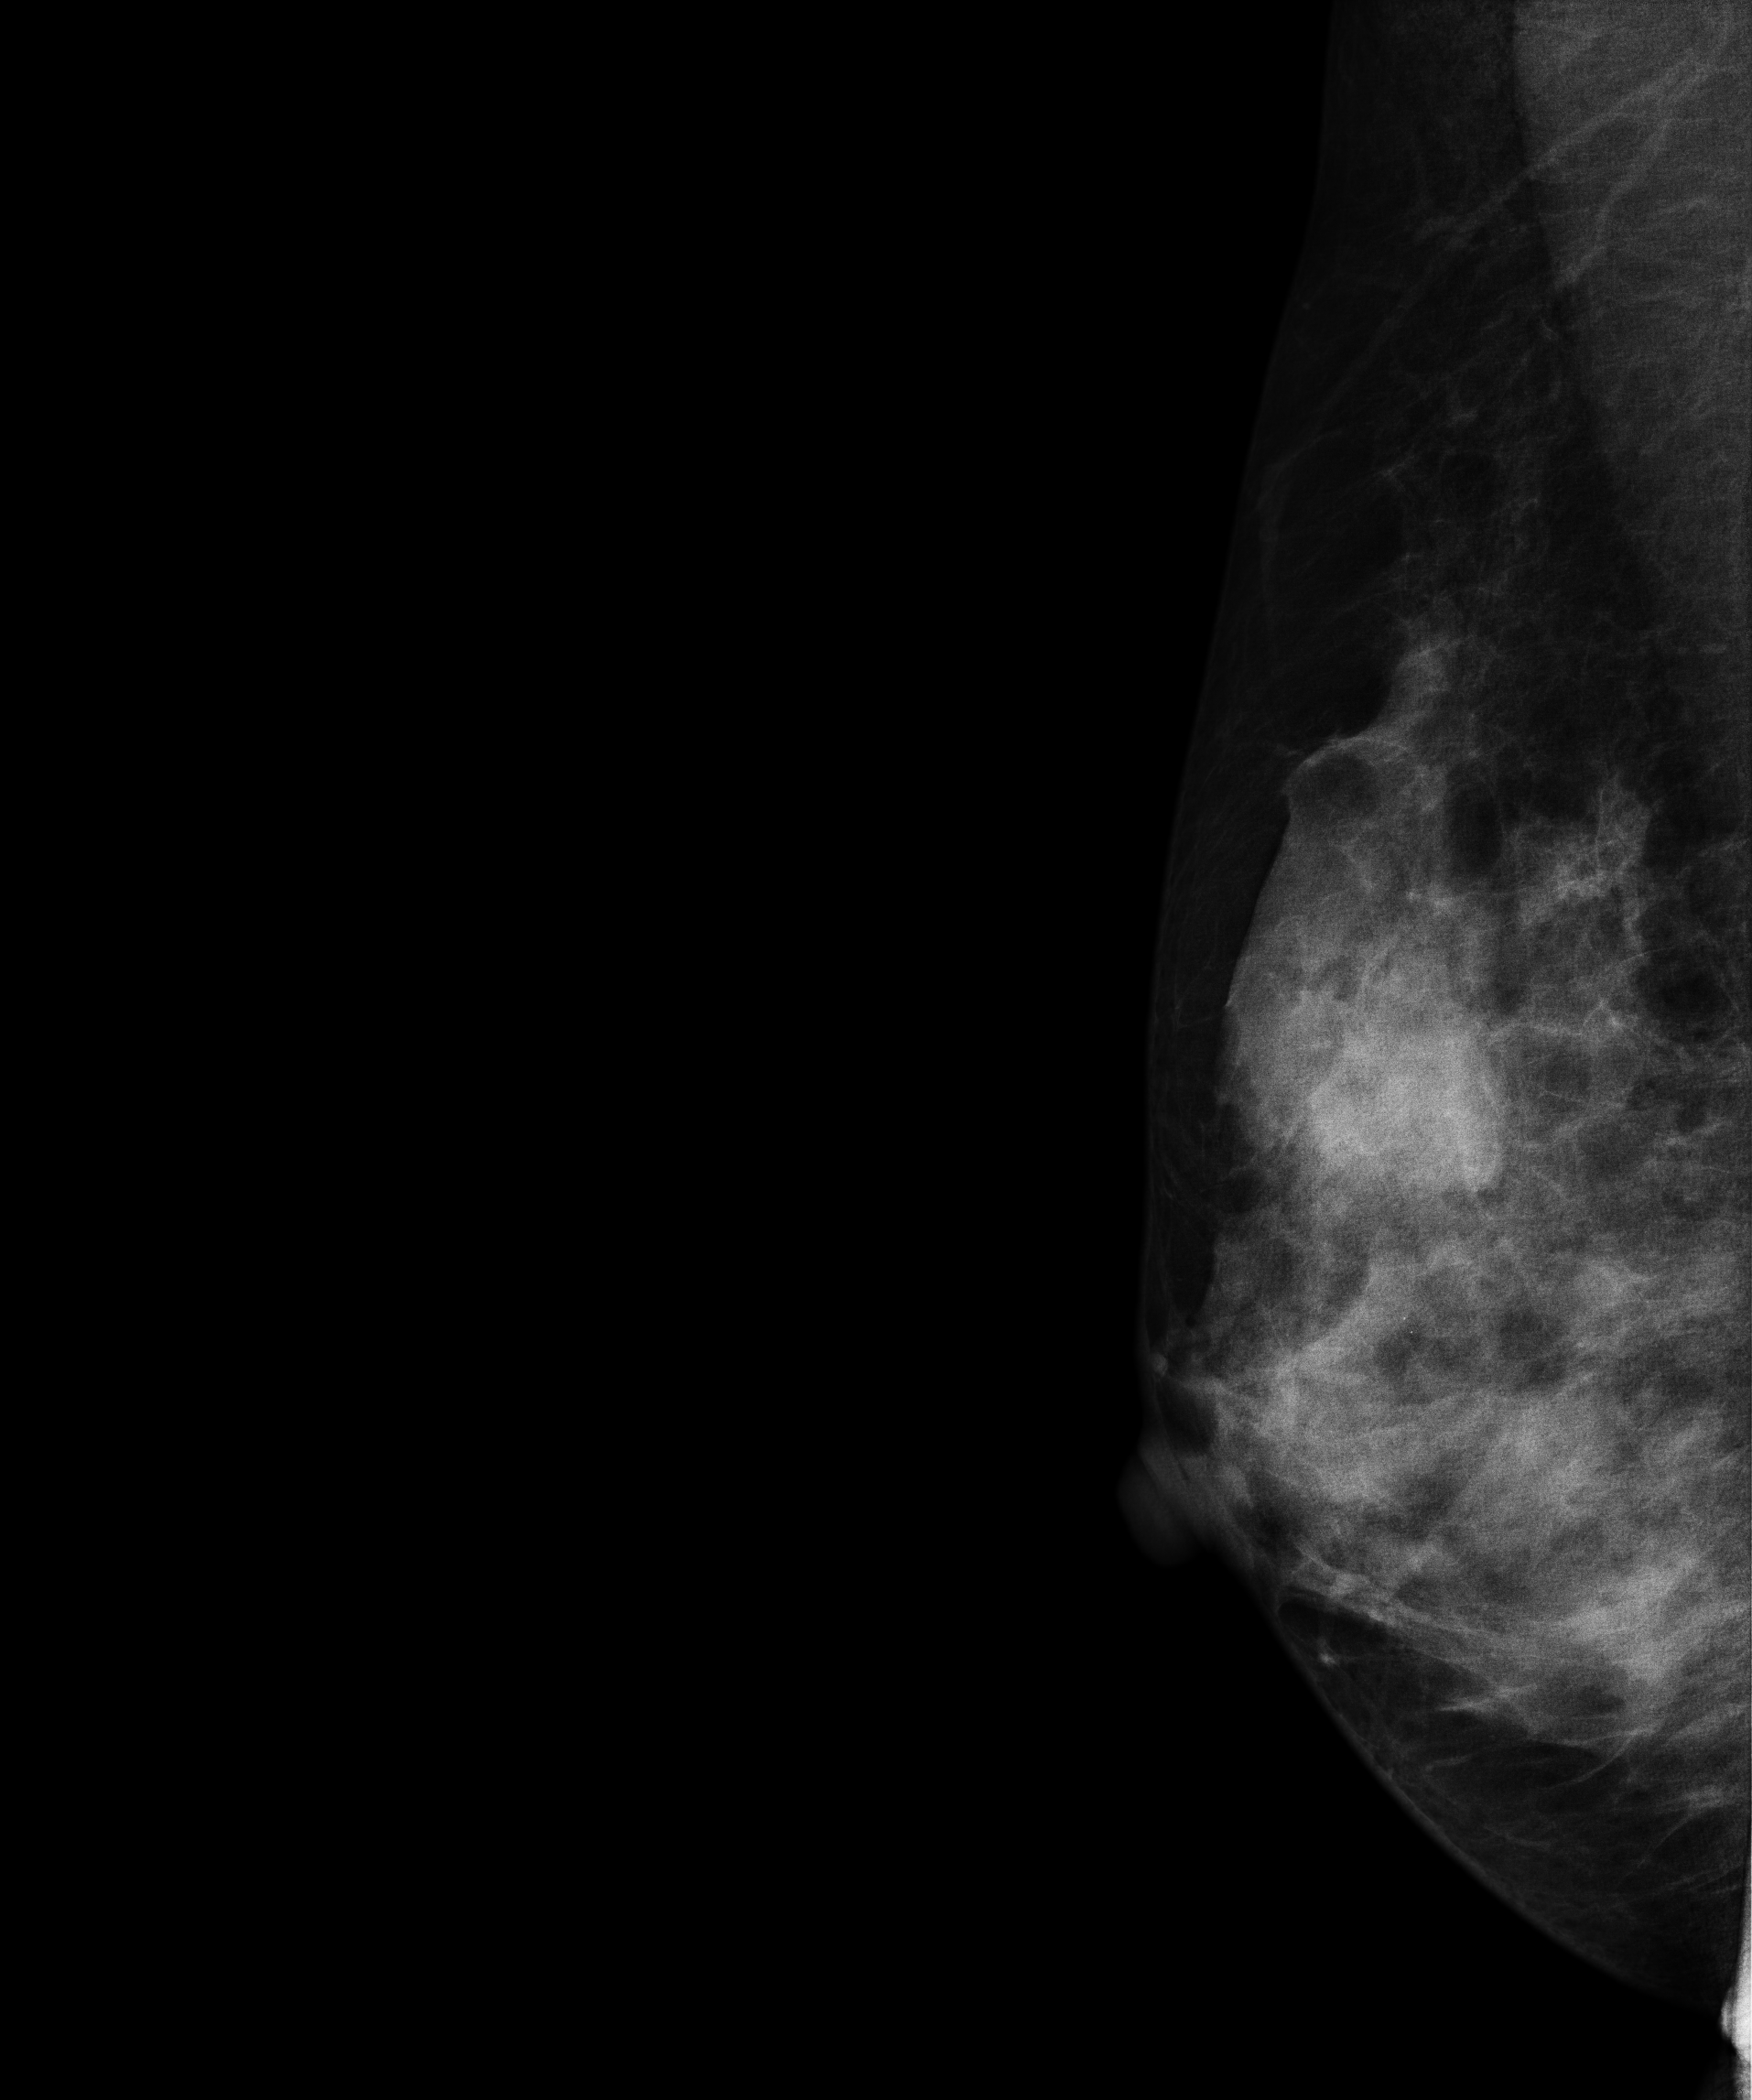
Digital mammography. Right breast, MLO projection. 46-year-old patient.
This breast has a mass, biopsy-proven malignant. Molecular subtype: luminal B.